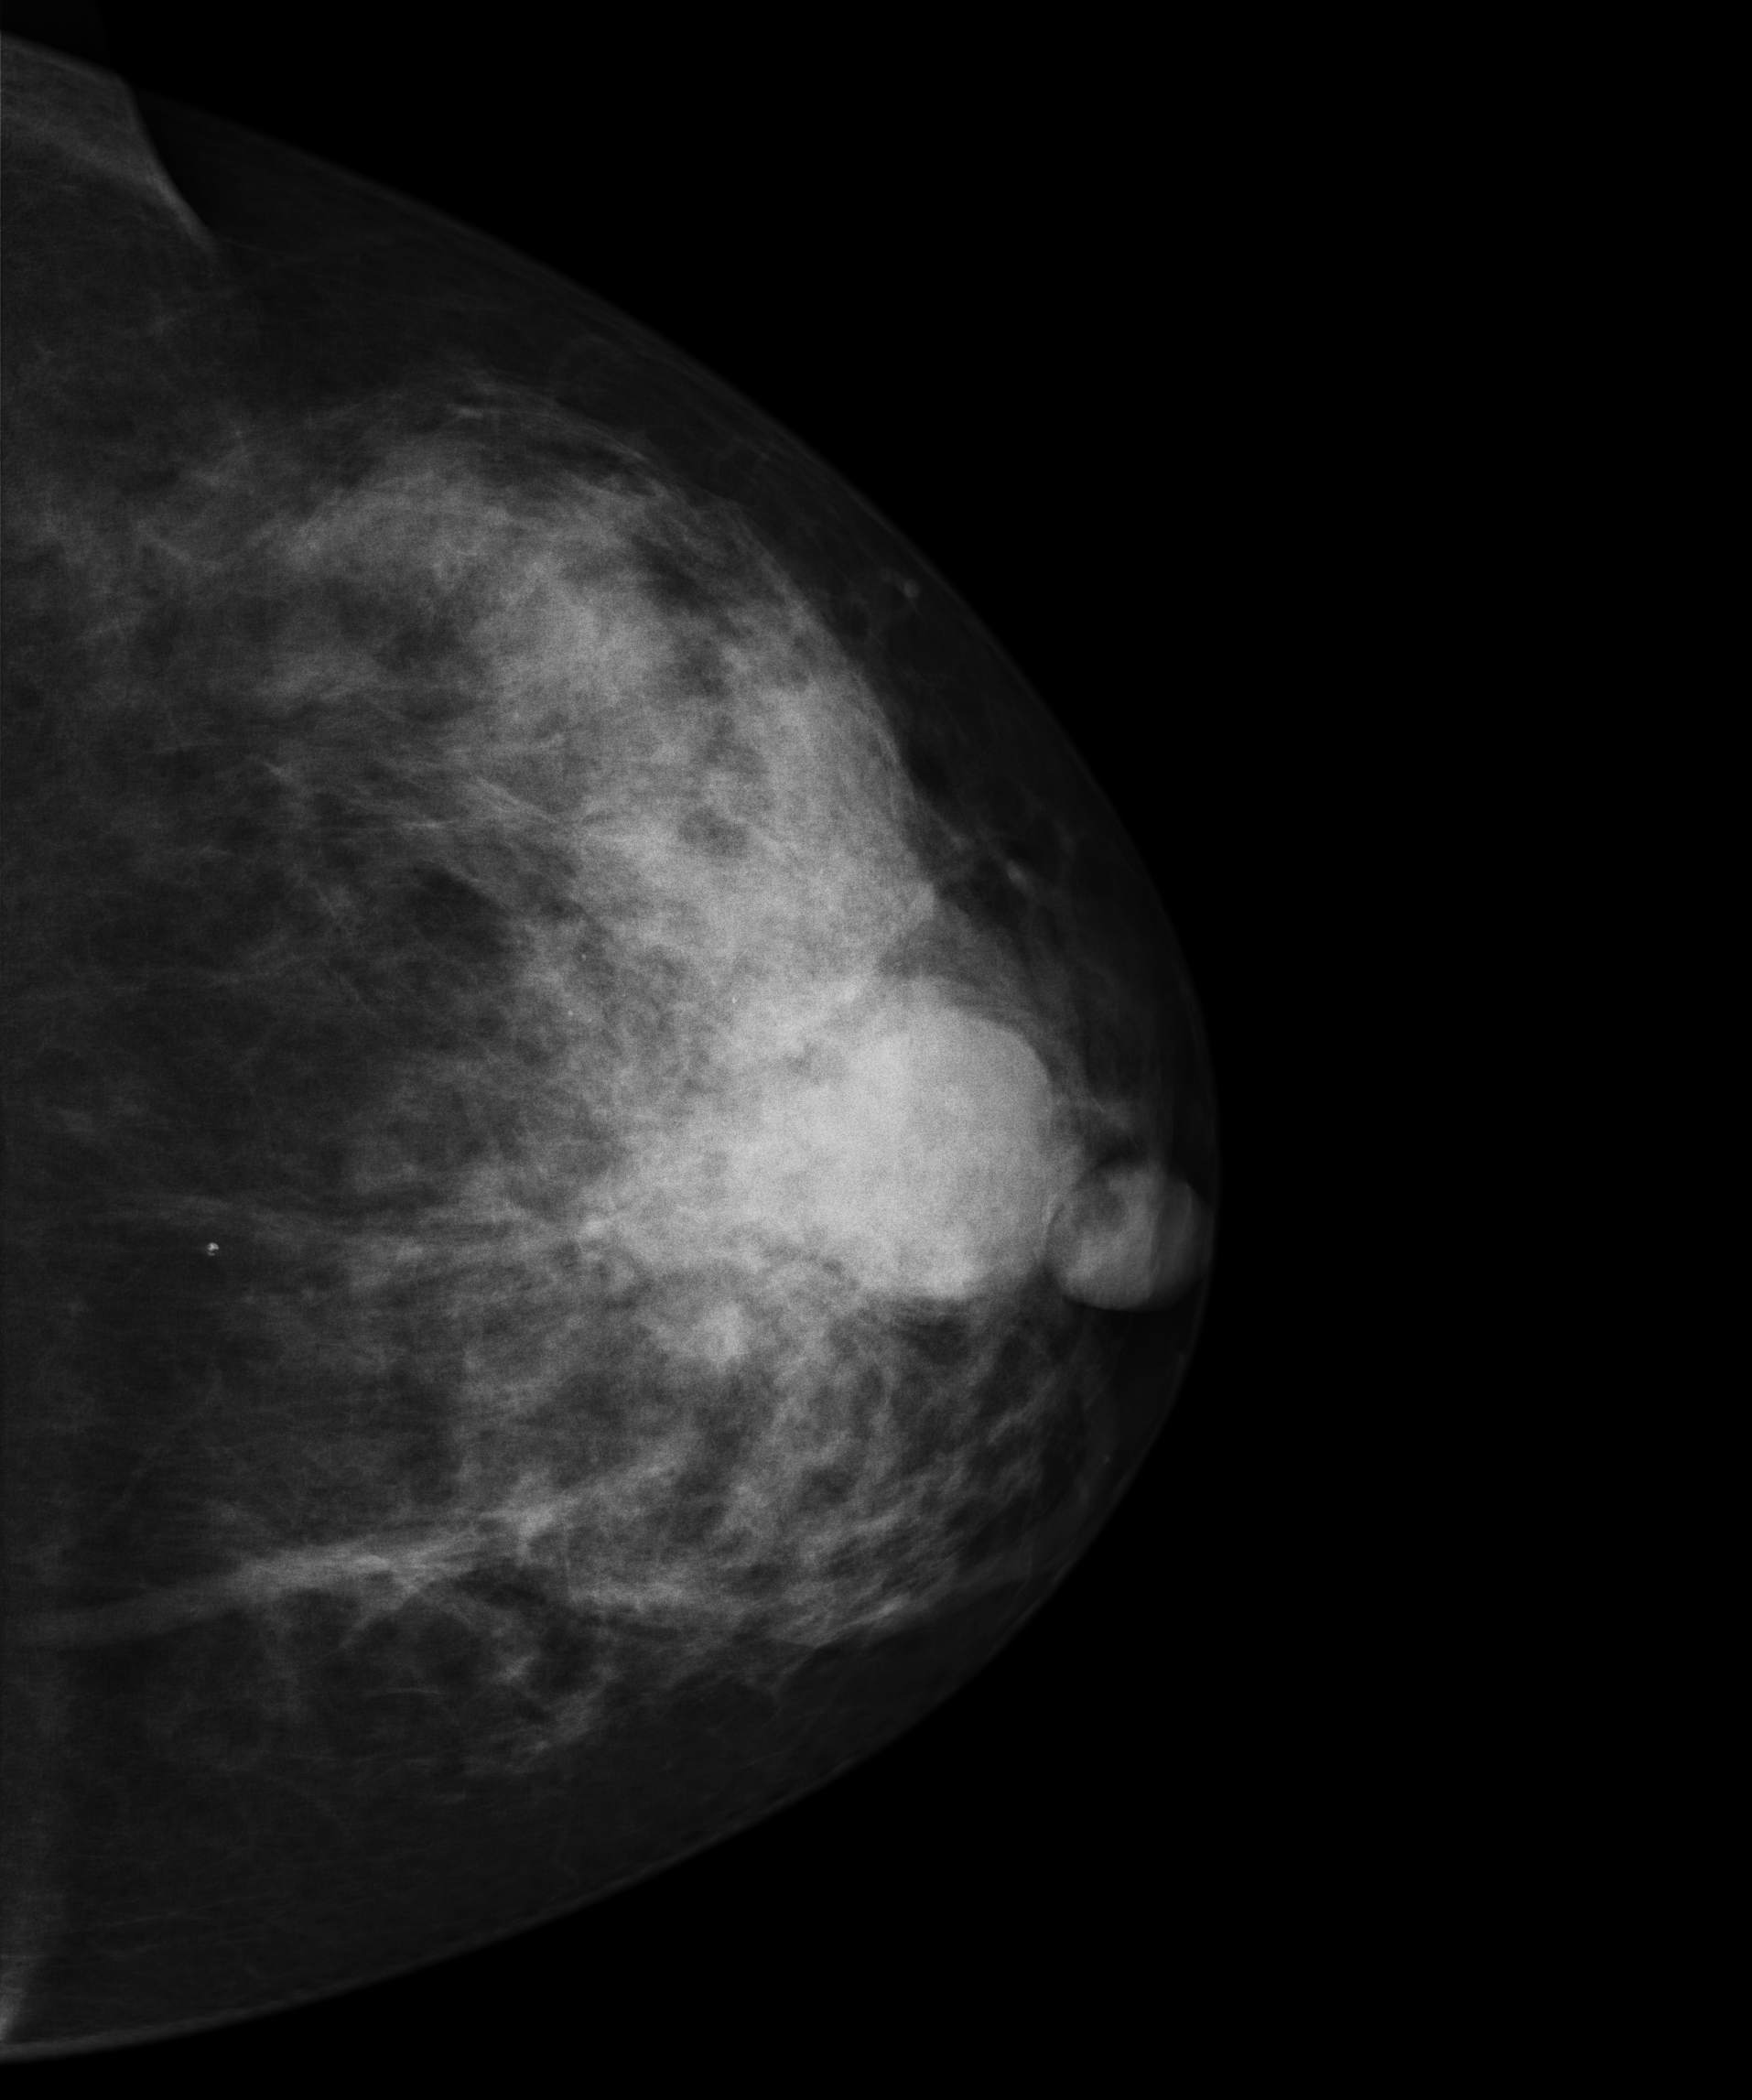
Left-breast mammogram, CC. 37 y/o patient.
This breast has a mass, biopsy-proven malignant.